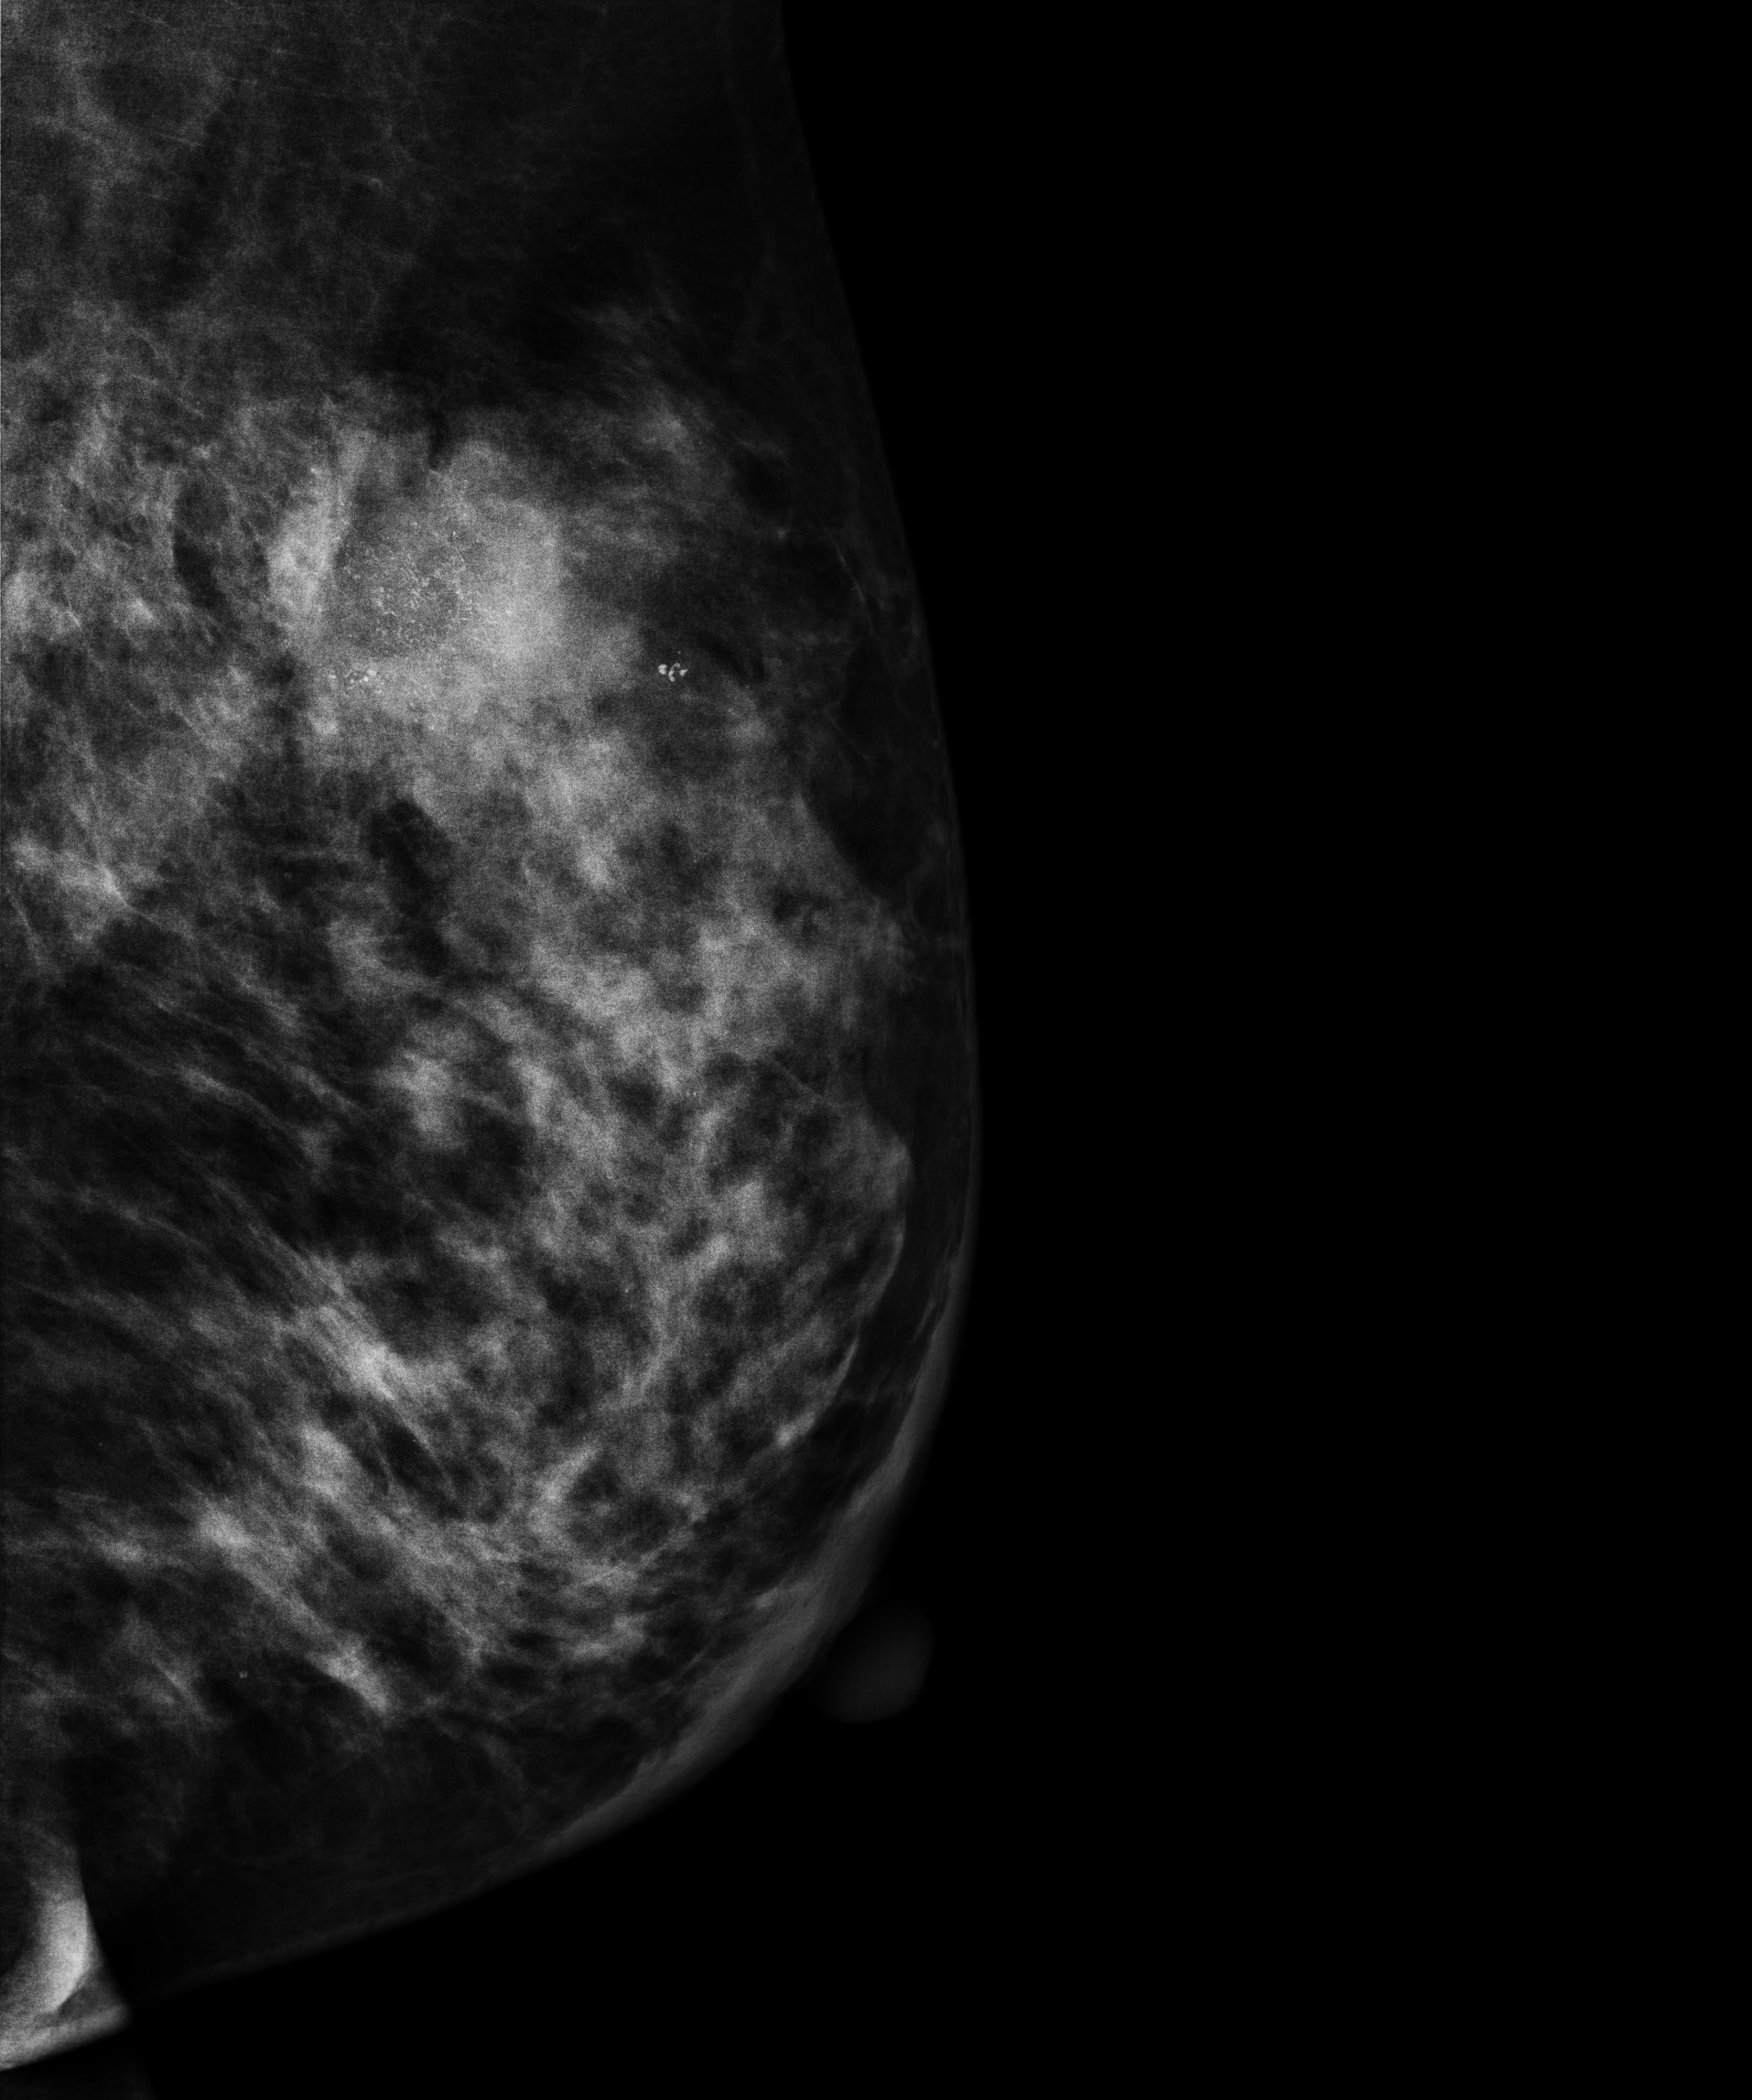
Mammogram — left medio-lateral oblique. Patient age 35.
This breast has a mass and calcifications, pathology-confirmed malignant.